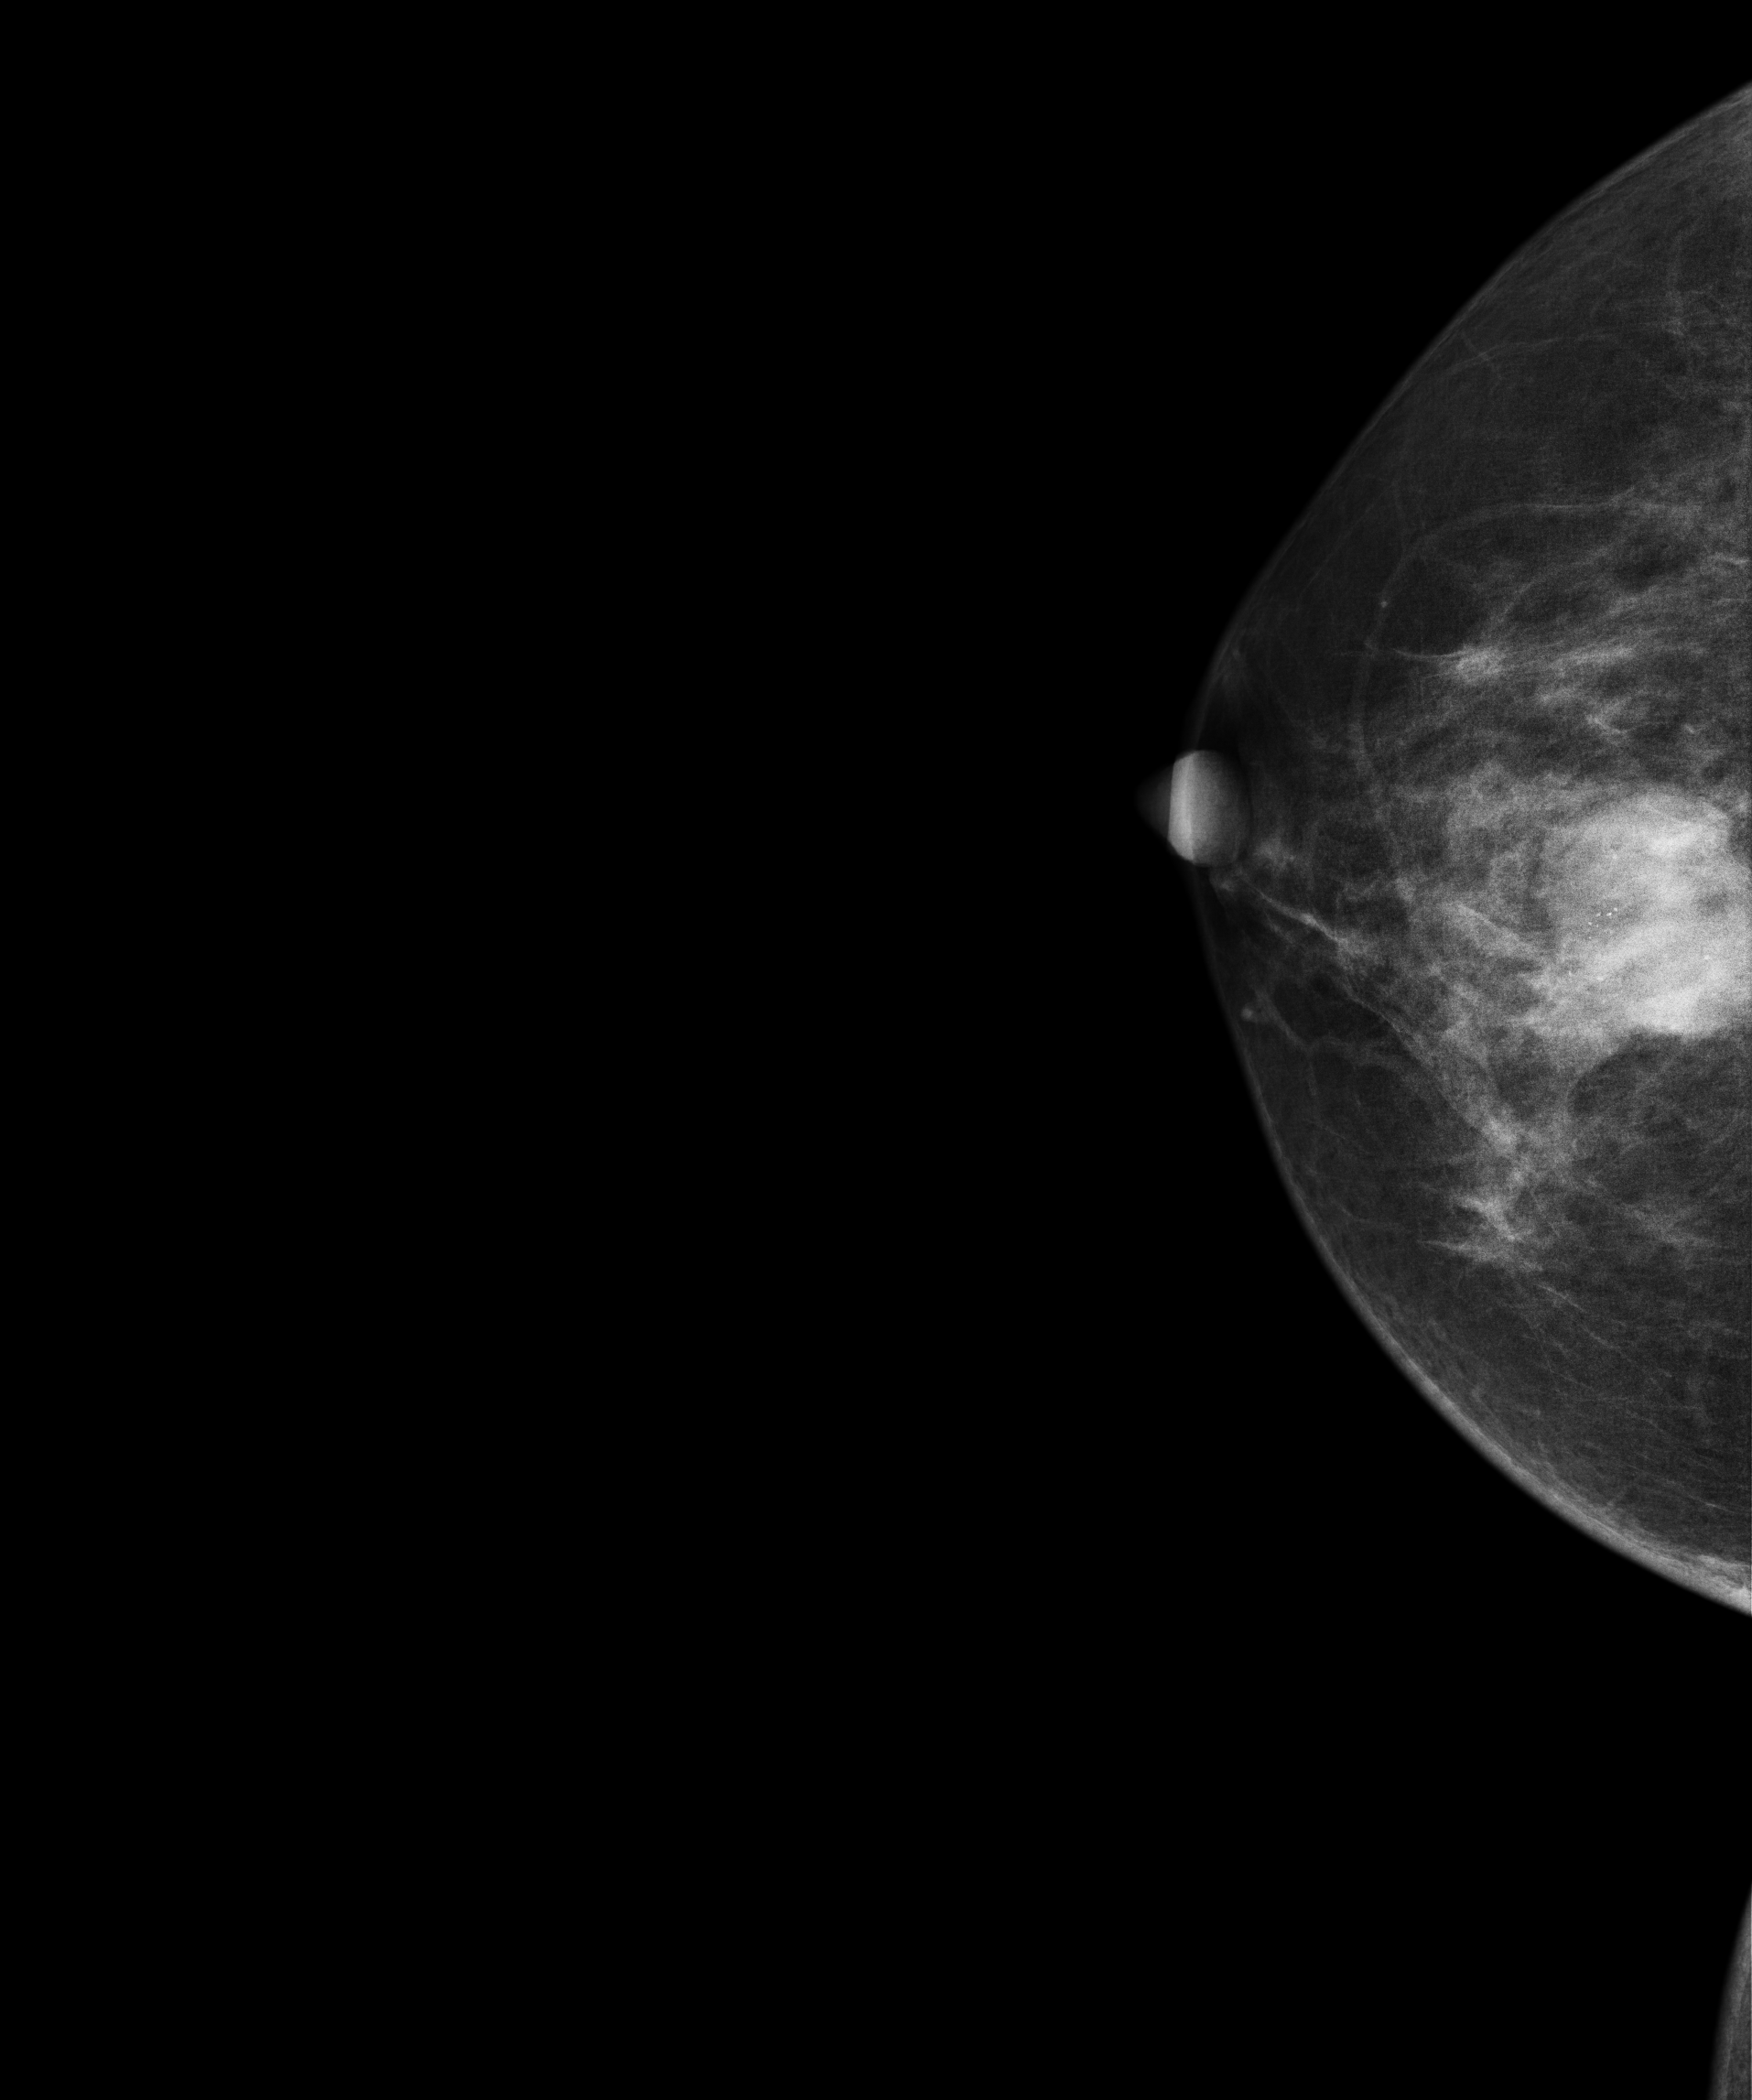
Digital mammography. Right breast, cranio-caudal projection. Patient age 47.
This breast has a mass and calcifications, pathology-confirmed malignant. Molecular subtype: HER2-enriched.